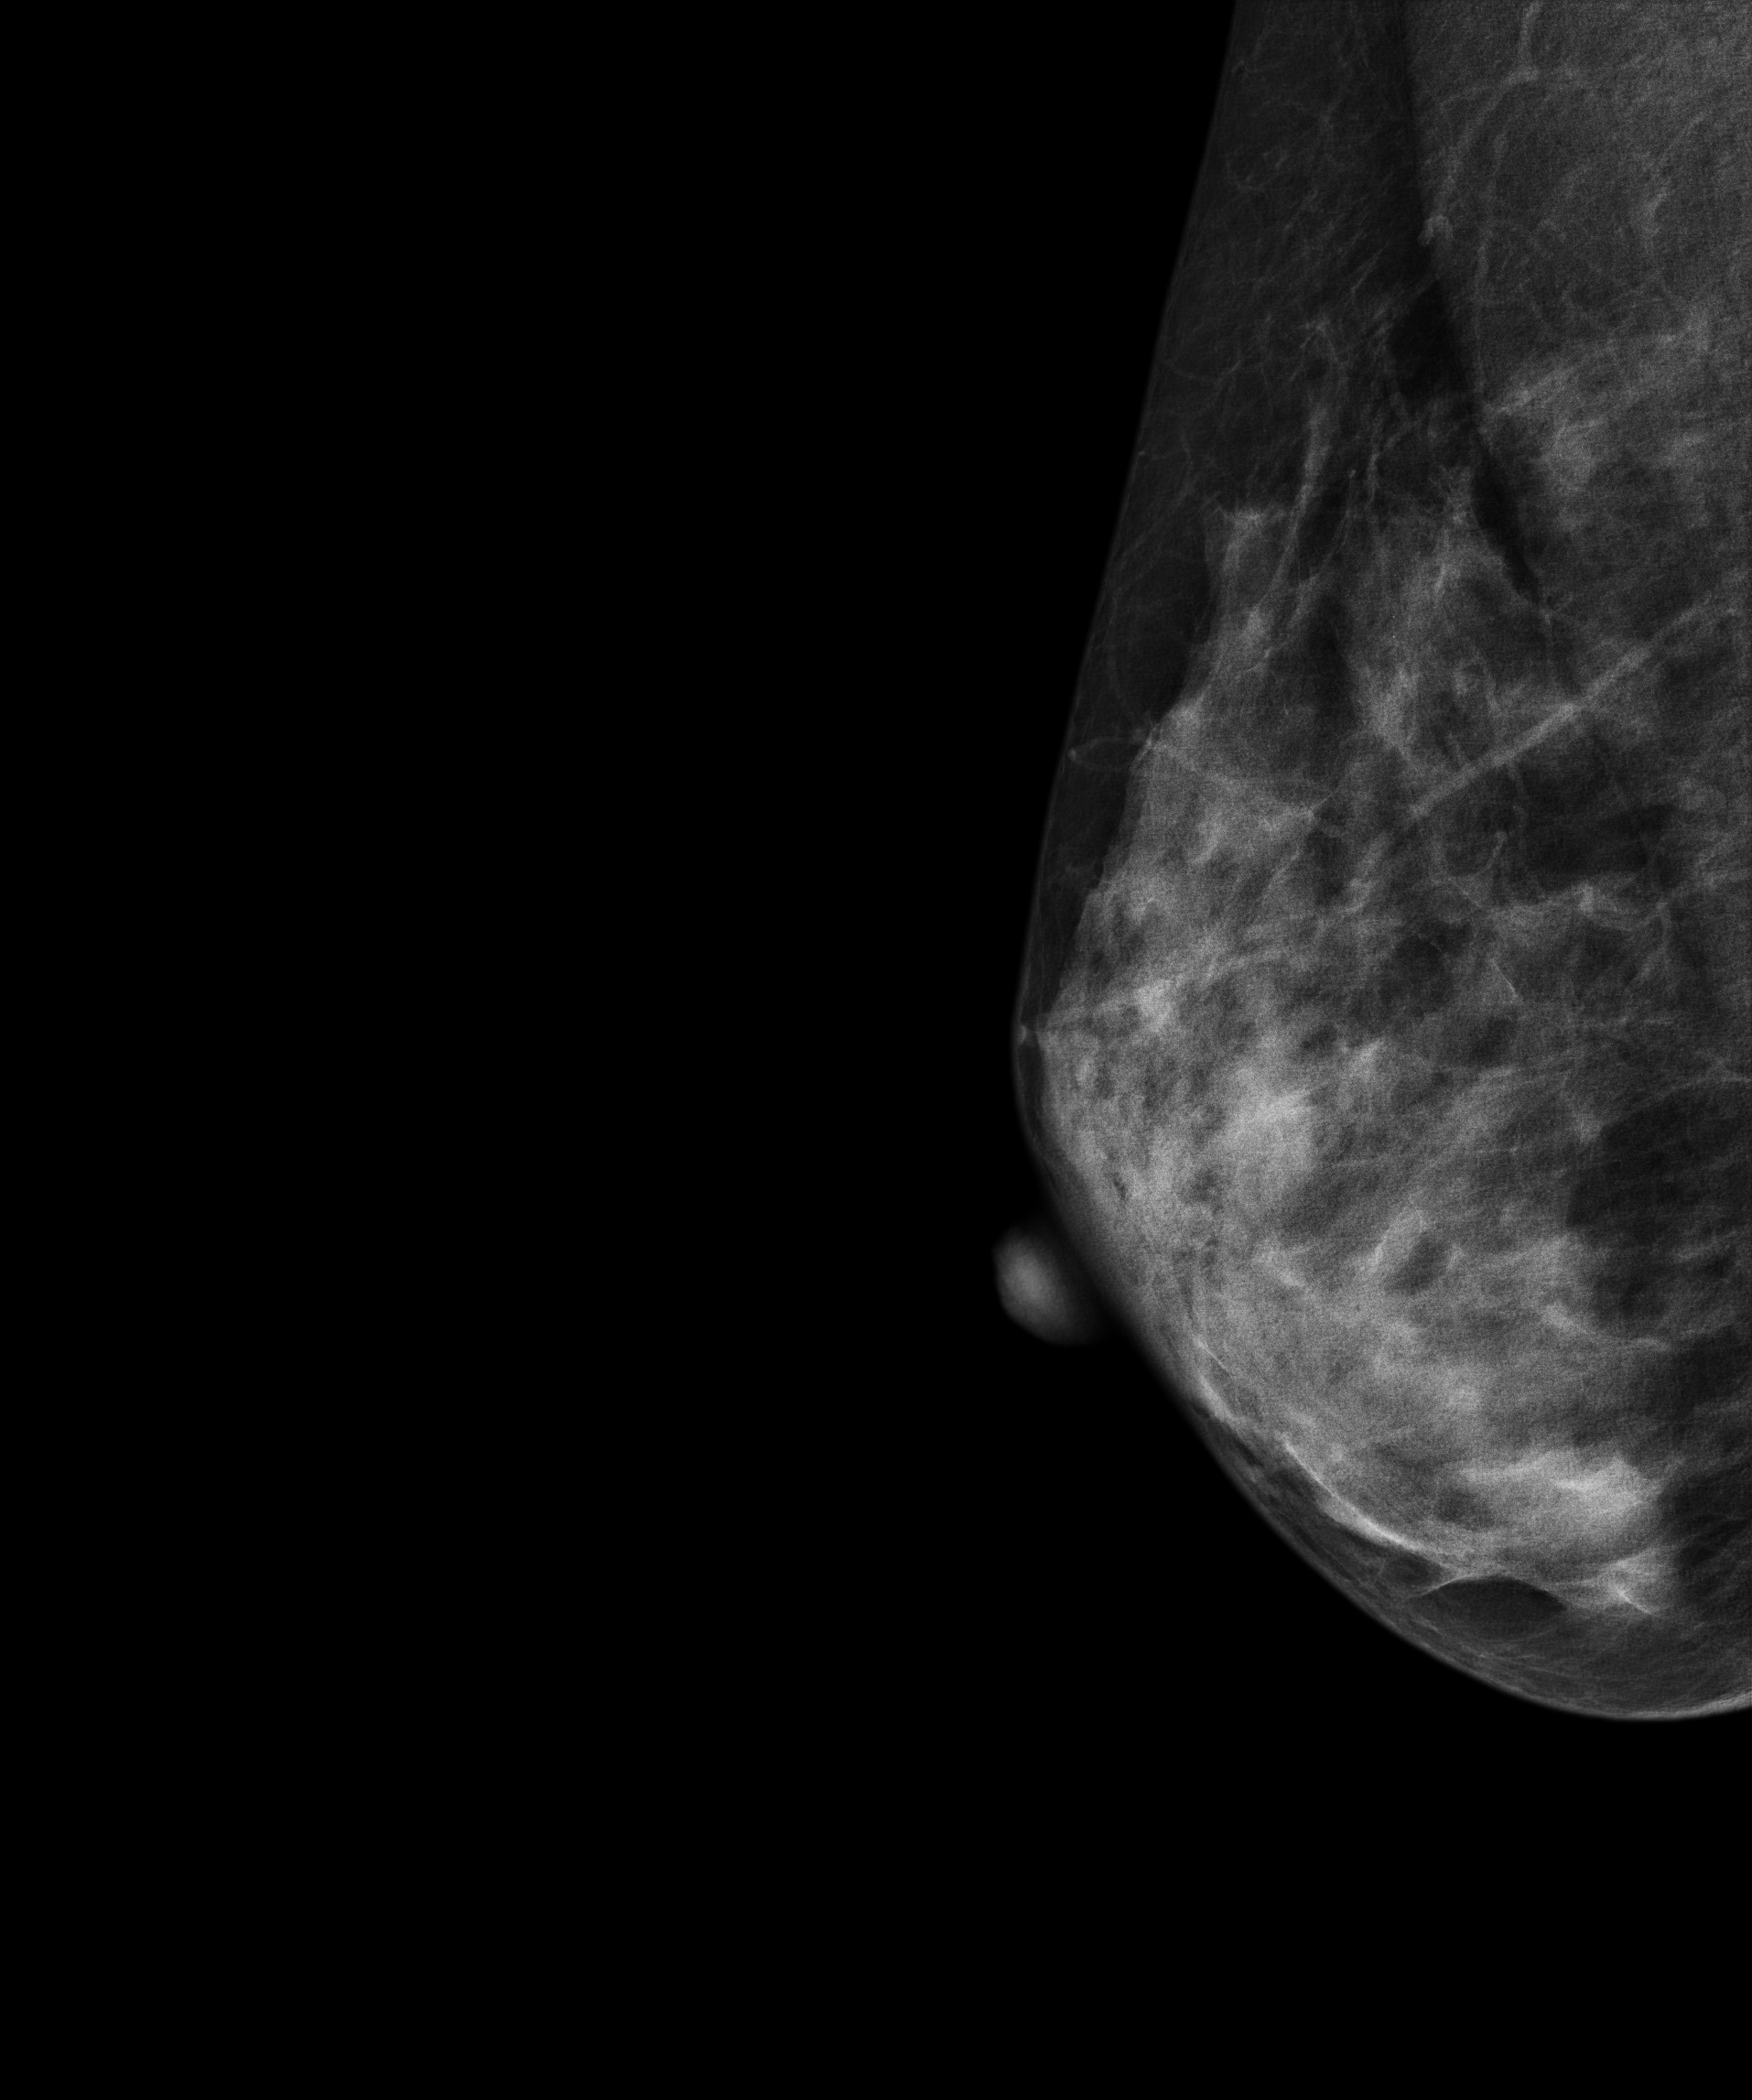
Digital mammography. Right breast, MLO projection. 41-year-old patient.
Contralateral breast — no documented abnormality on this side.